Cranio-caudal mammogram of the right breast. 46-year-old patient.
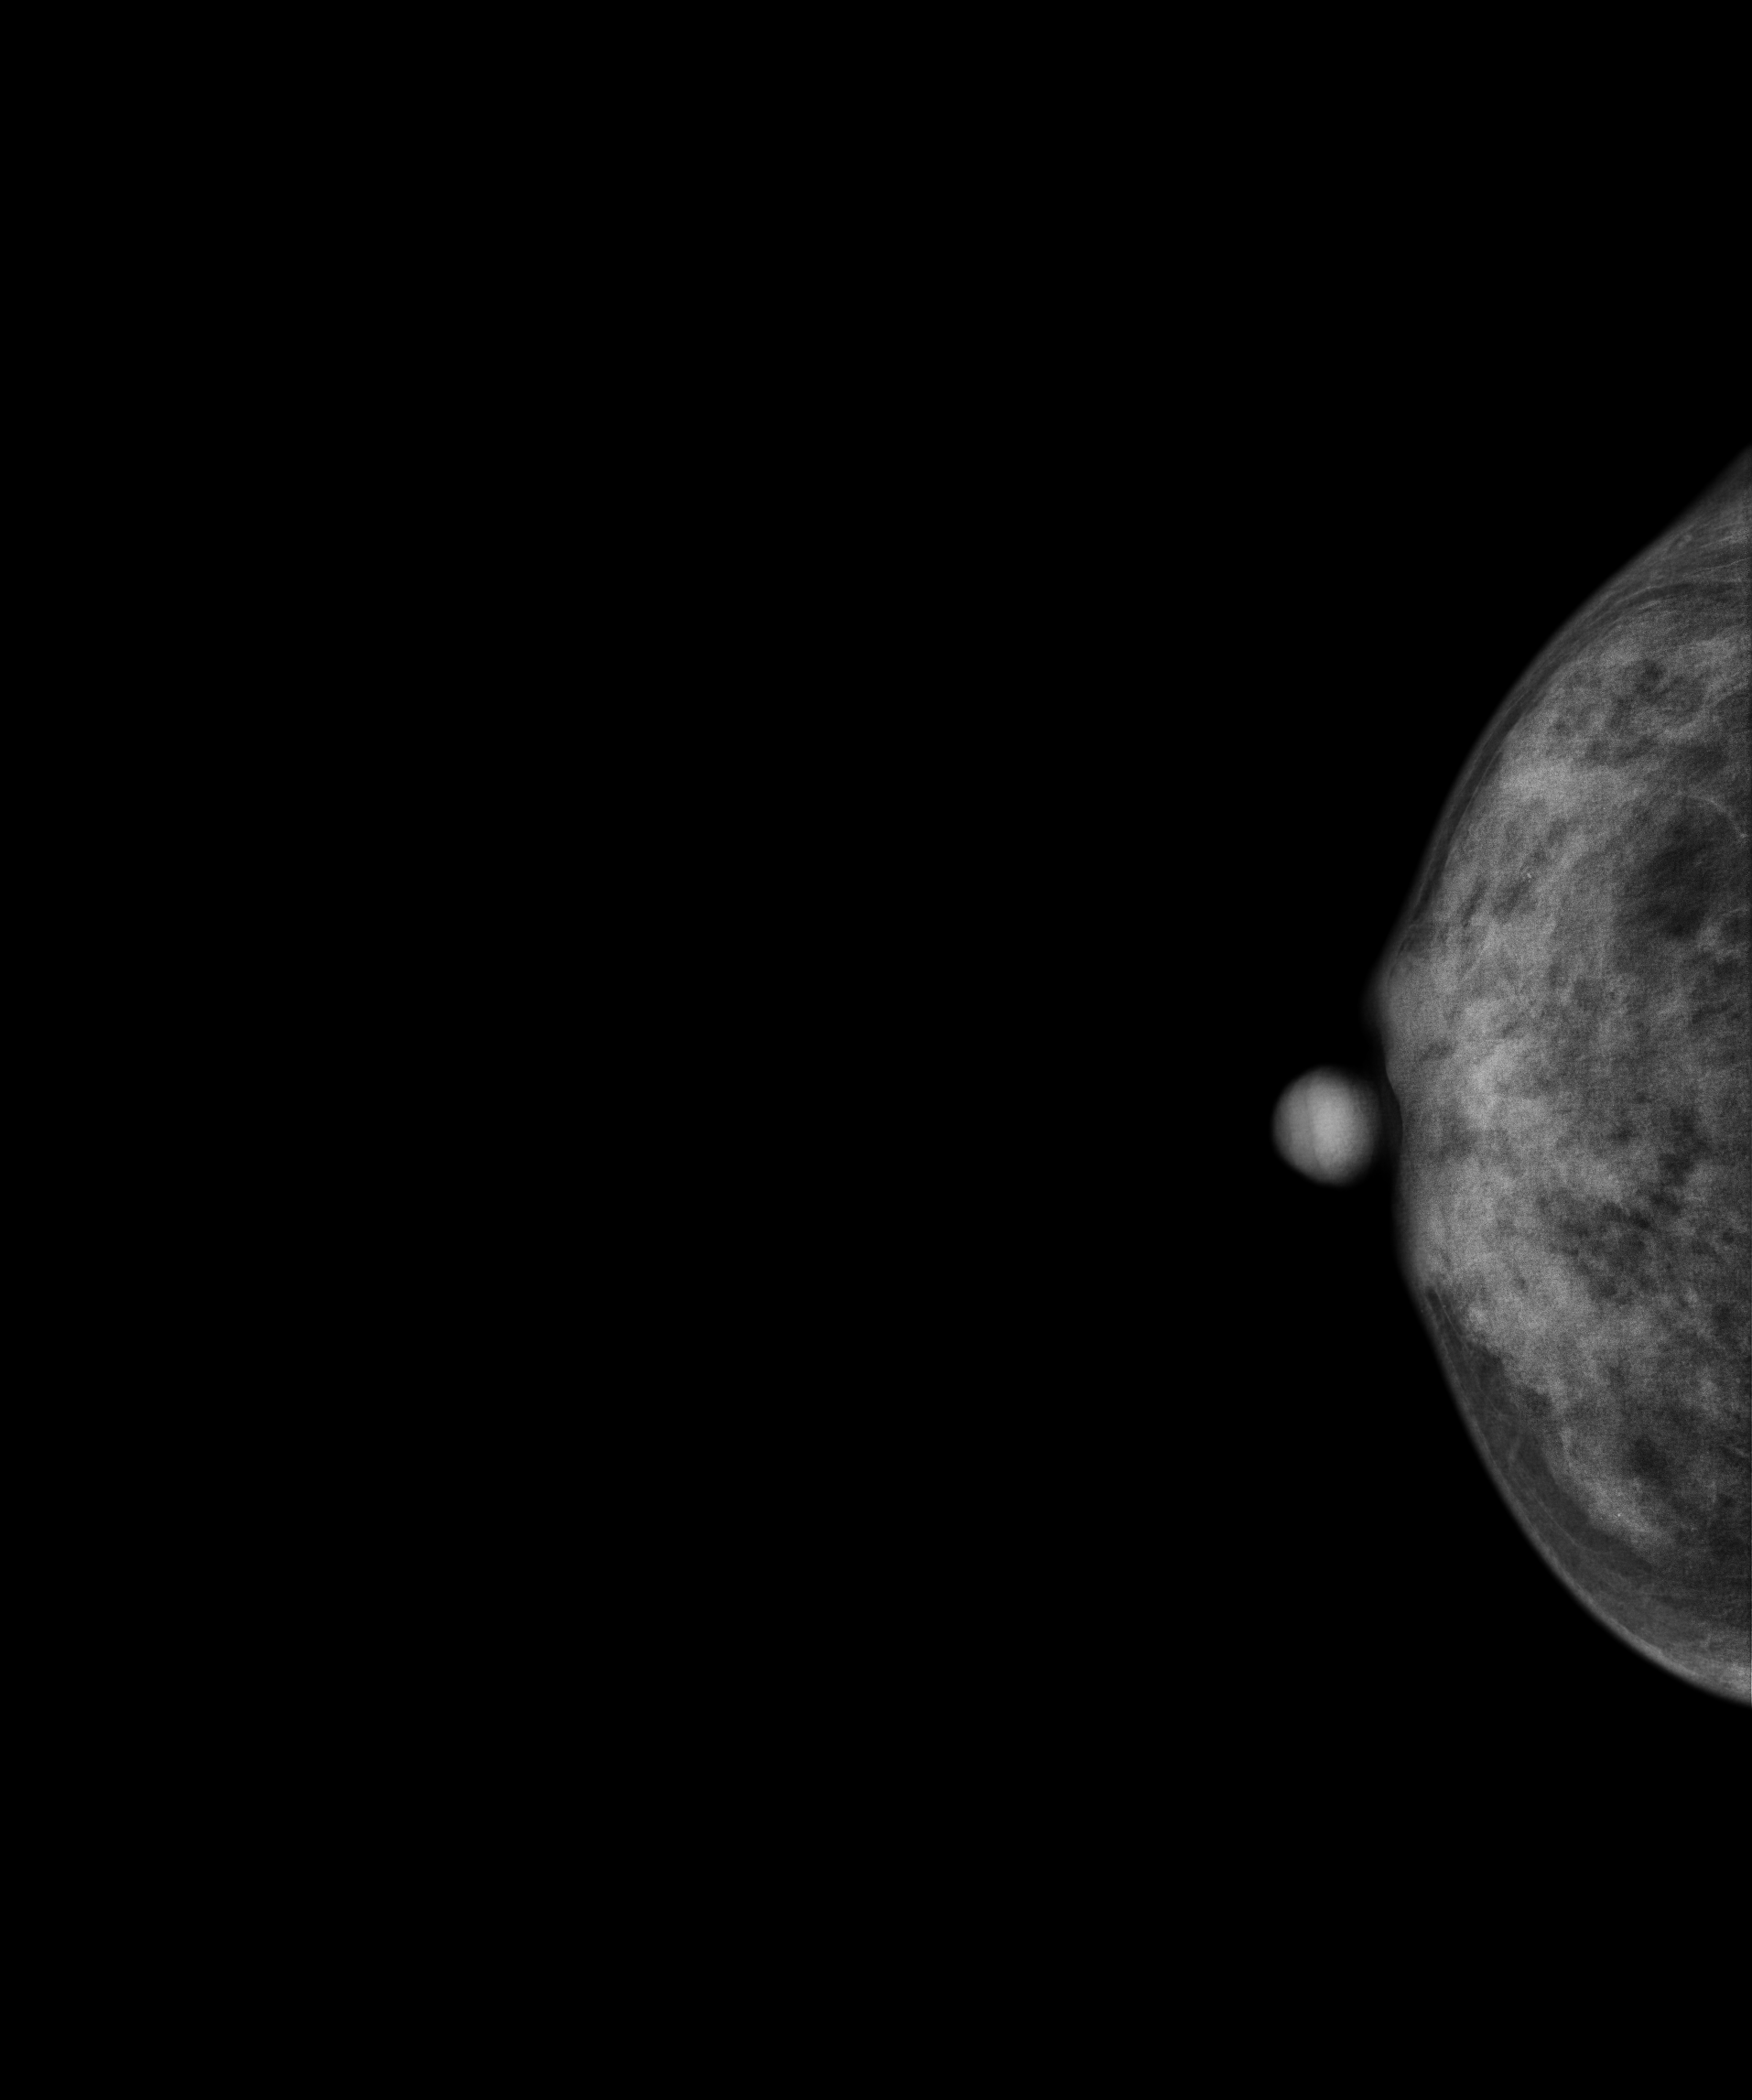
Contralateral breast — no documented abnormality on this side.